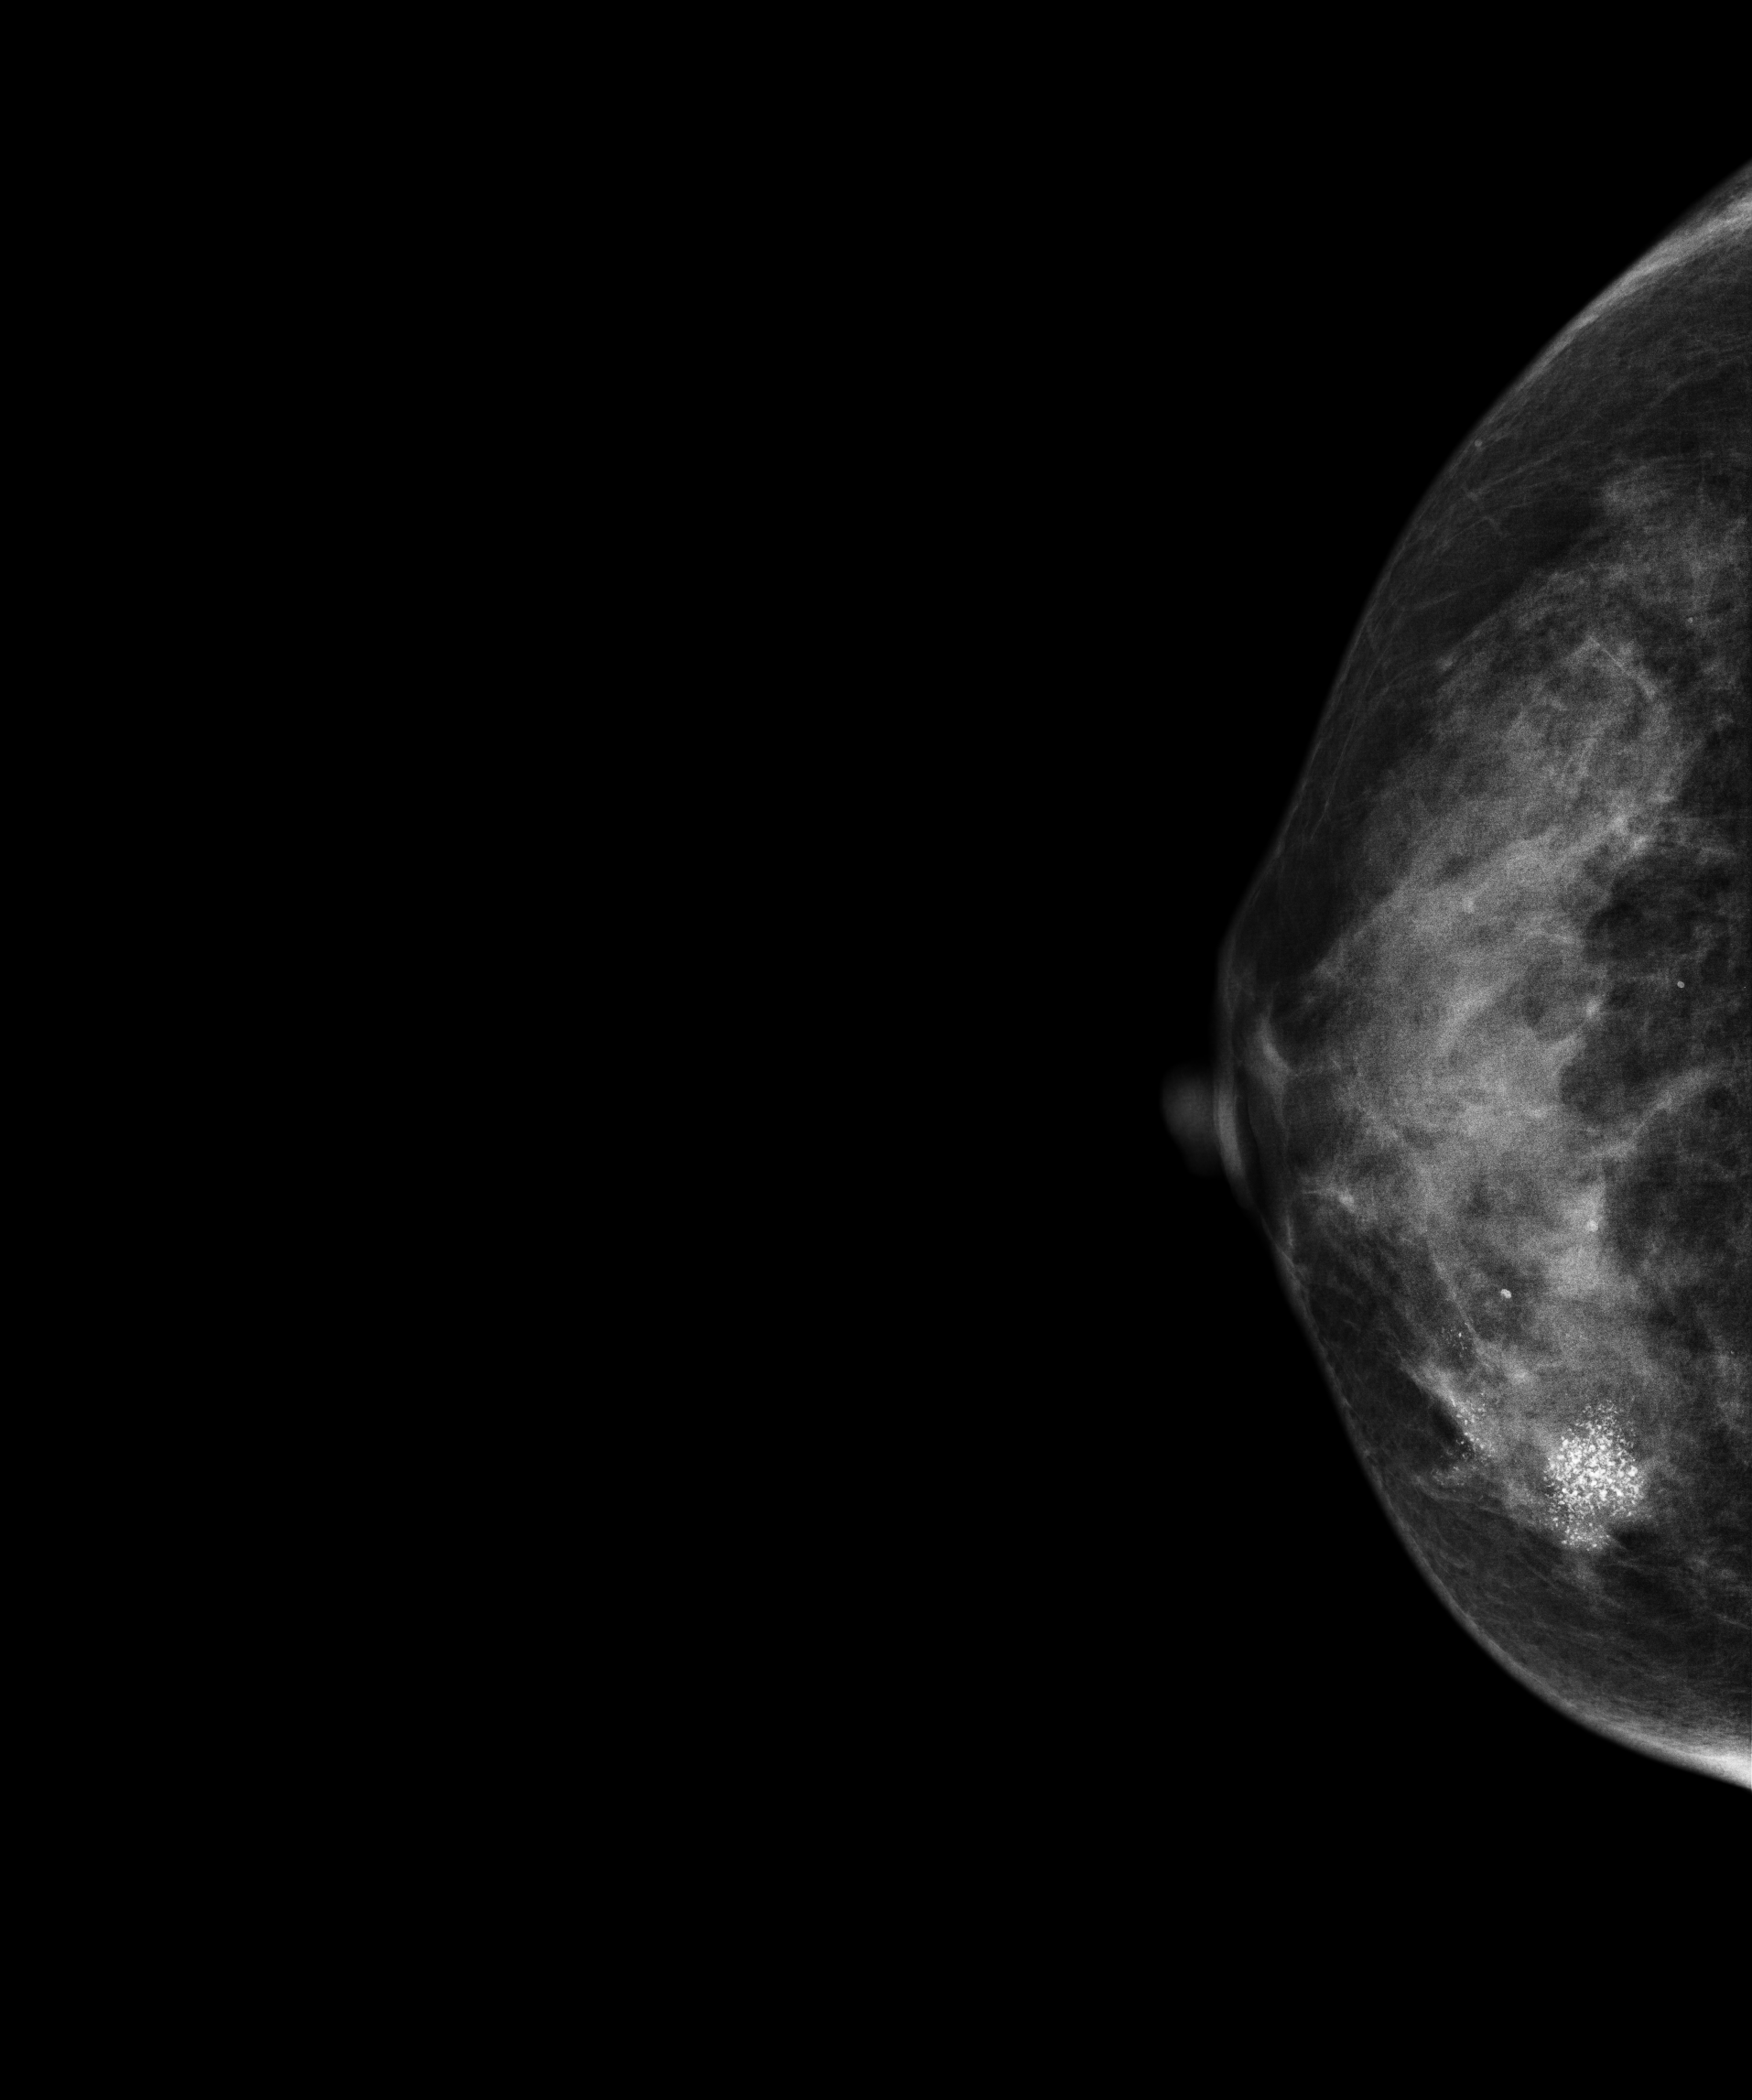
Mammogram, right breast, CC view. 33-year-old patient.
This breast has calcifications, biopsy-confirmed malignant.